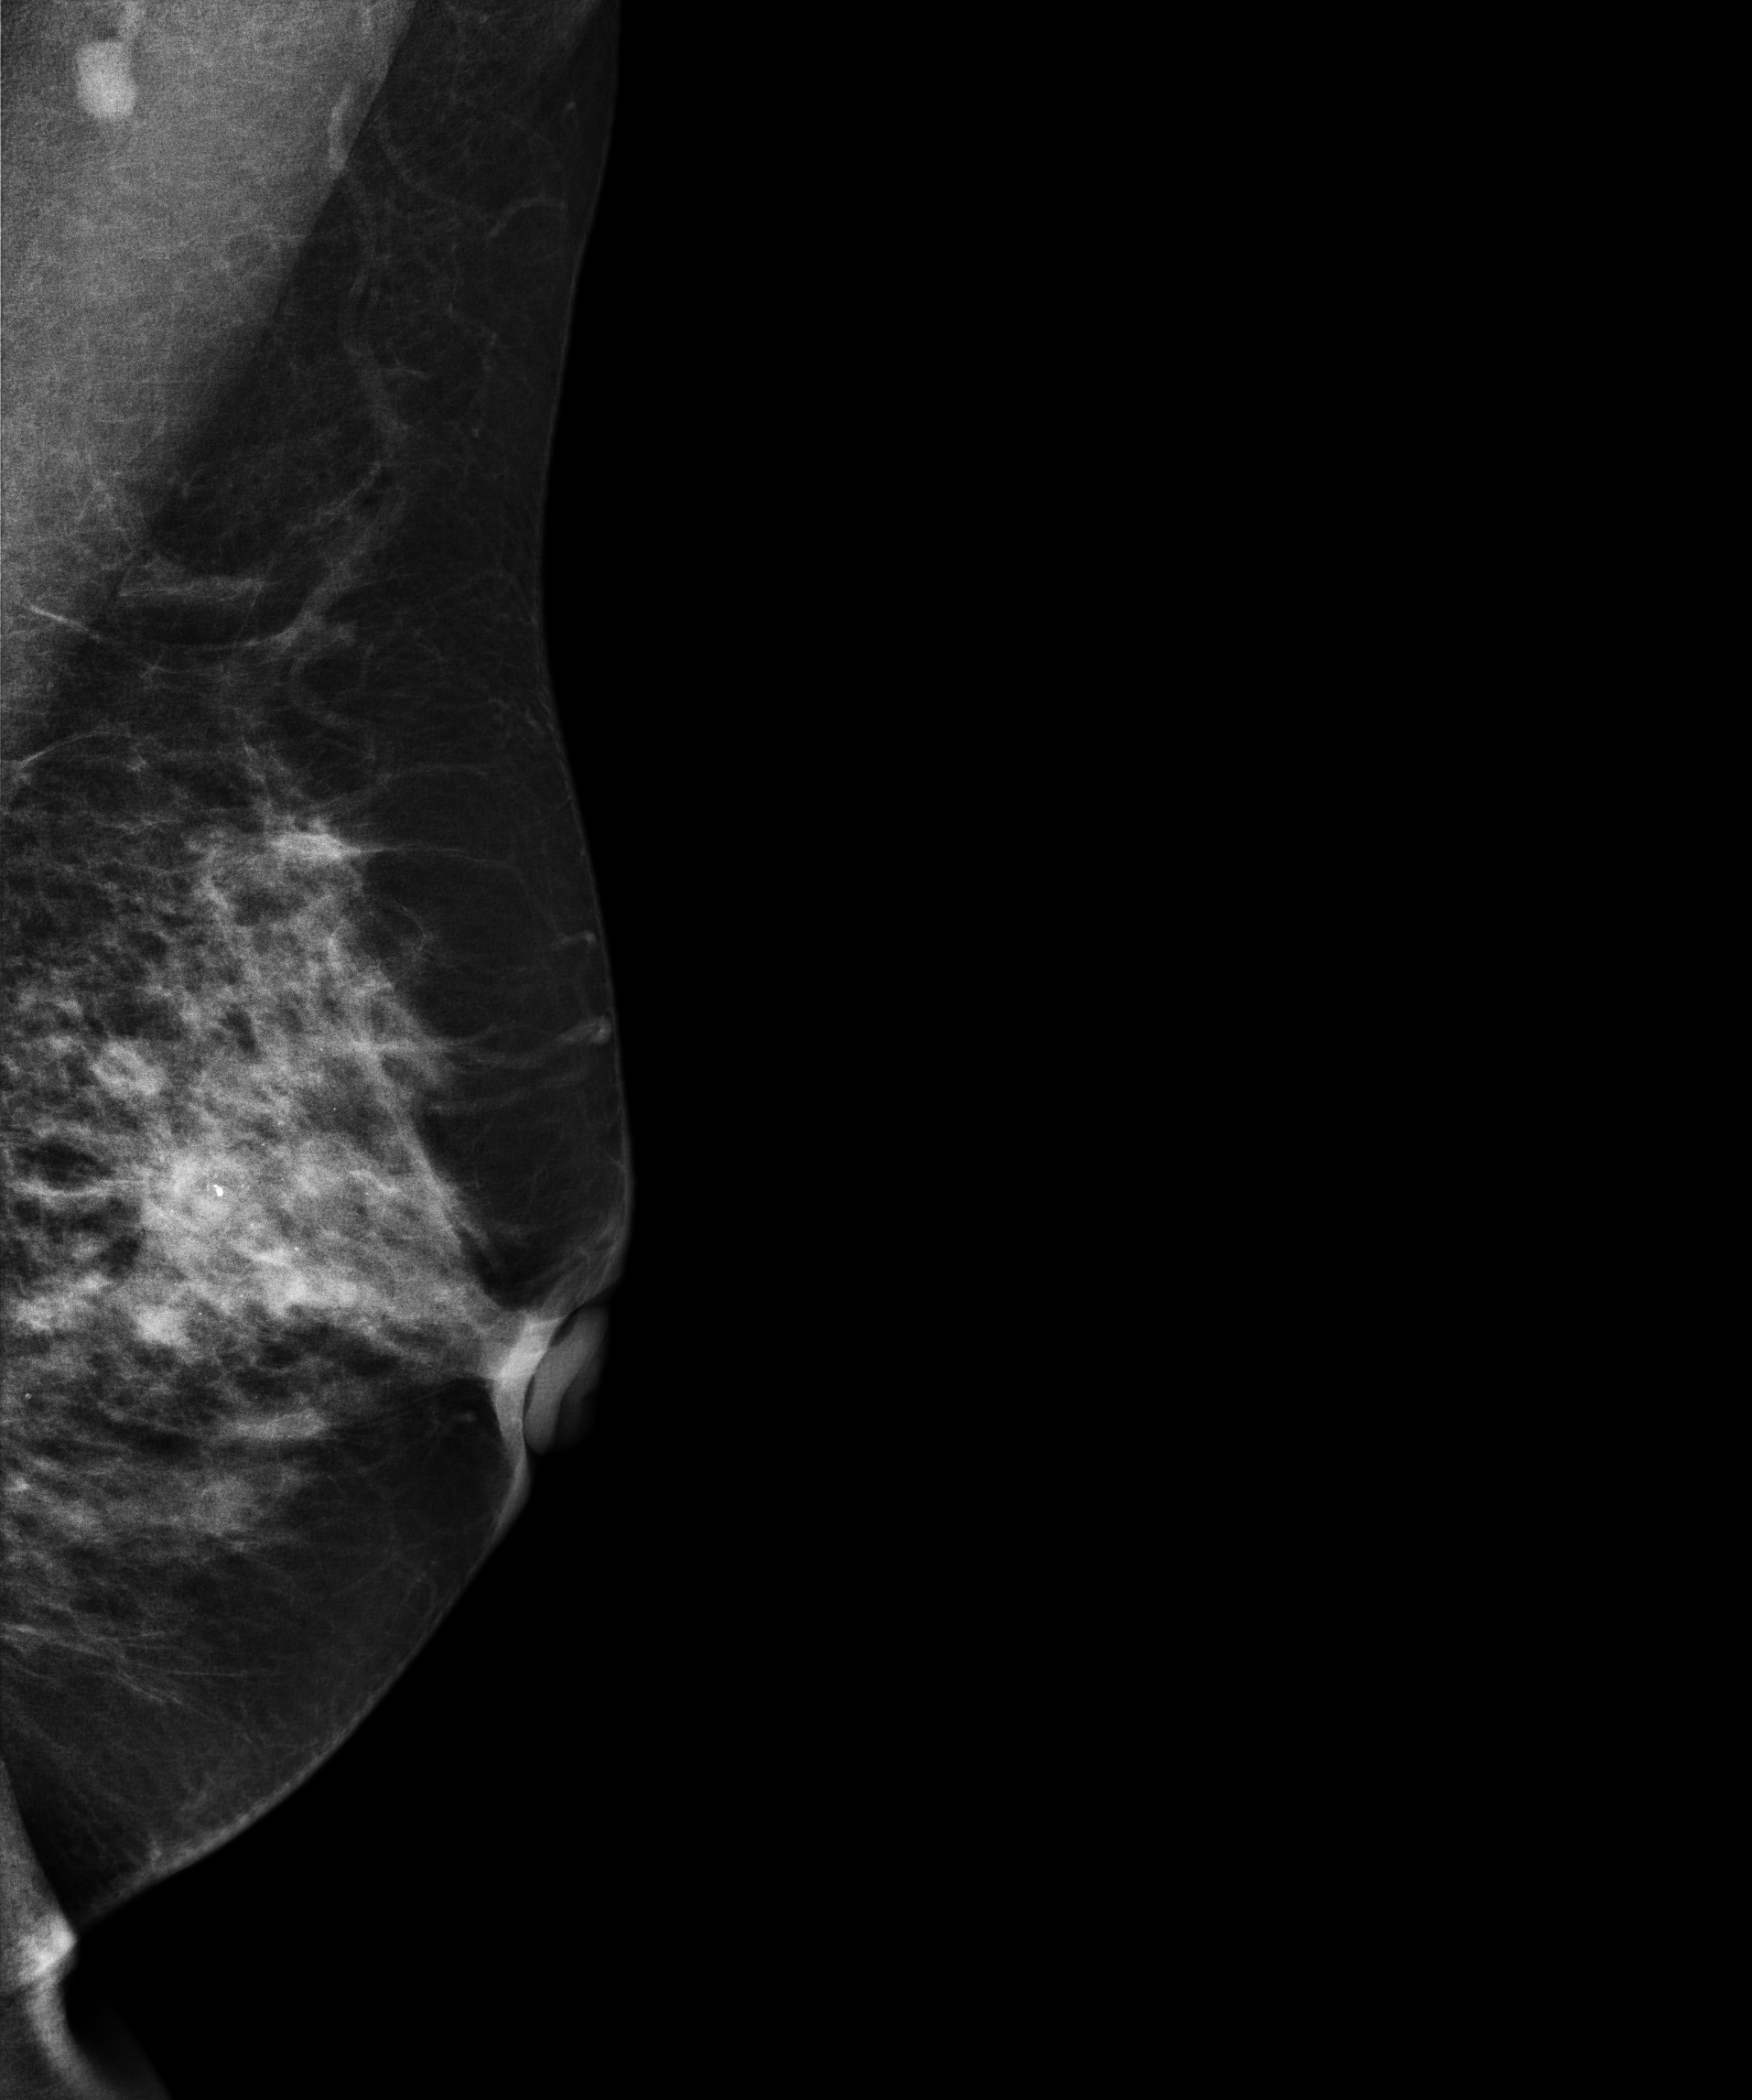
Left-breast mammogram, MLO. 64 y/o patient.
This breast has a mass and calcifications, biopsy-confirmed malignant. Molecular subtype: luminal B.